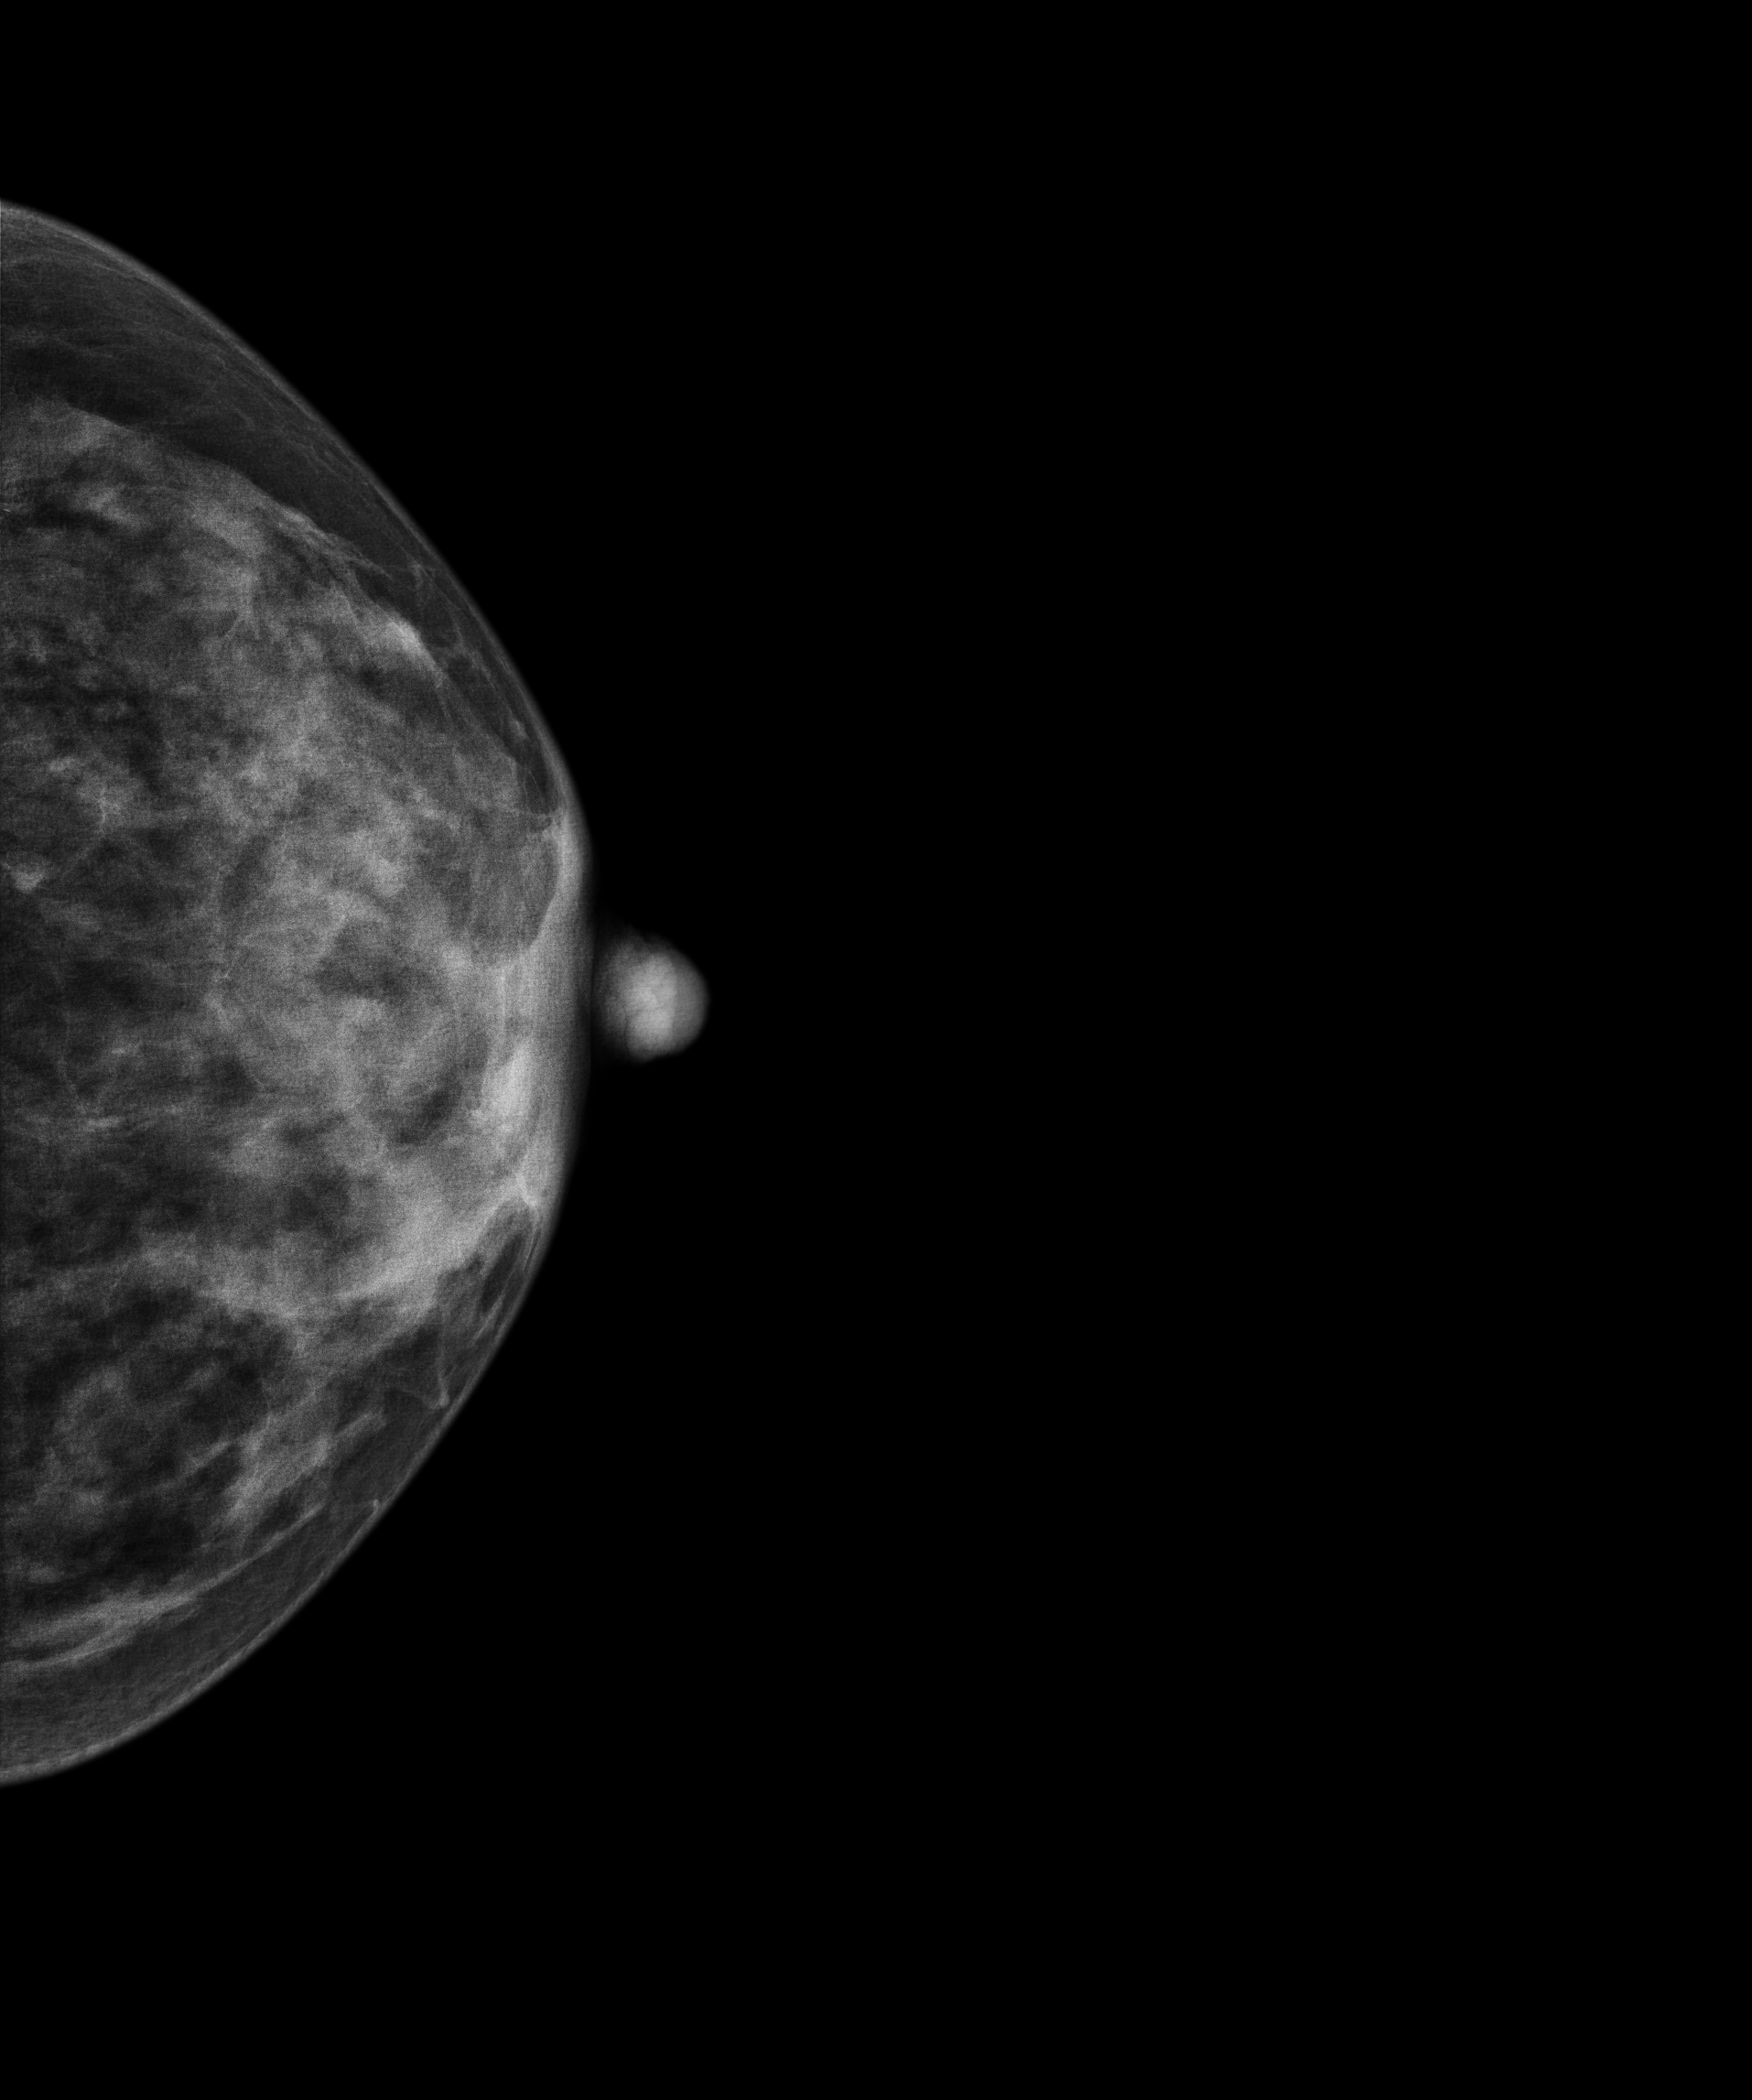
Mammogram, left breast, cranio-caudal view. 51 y/o patient.
Contralateral breast — no documented abnormality on this side.